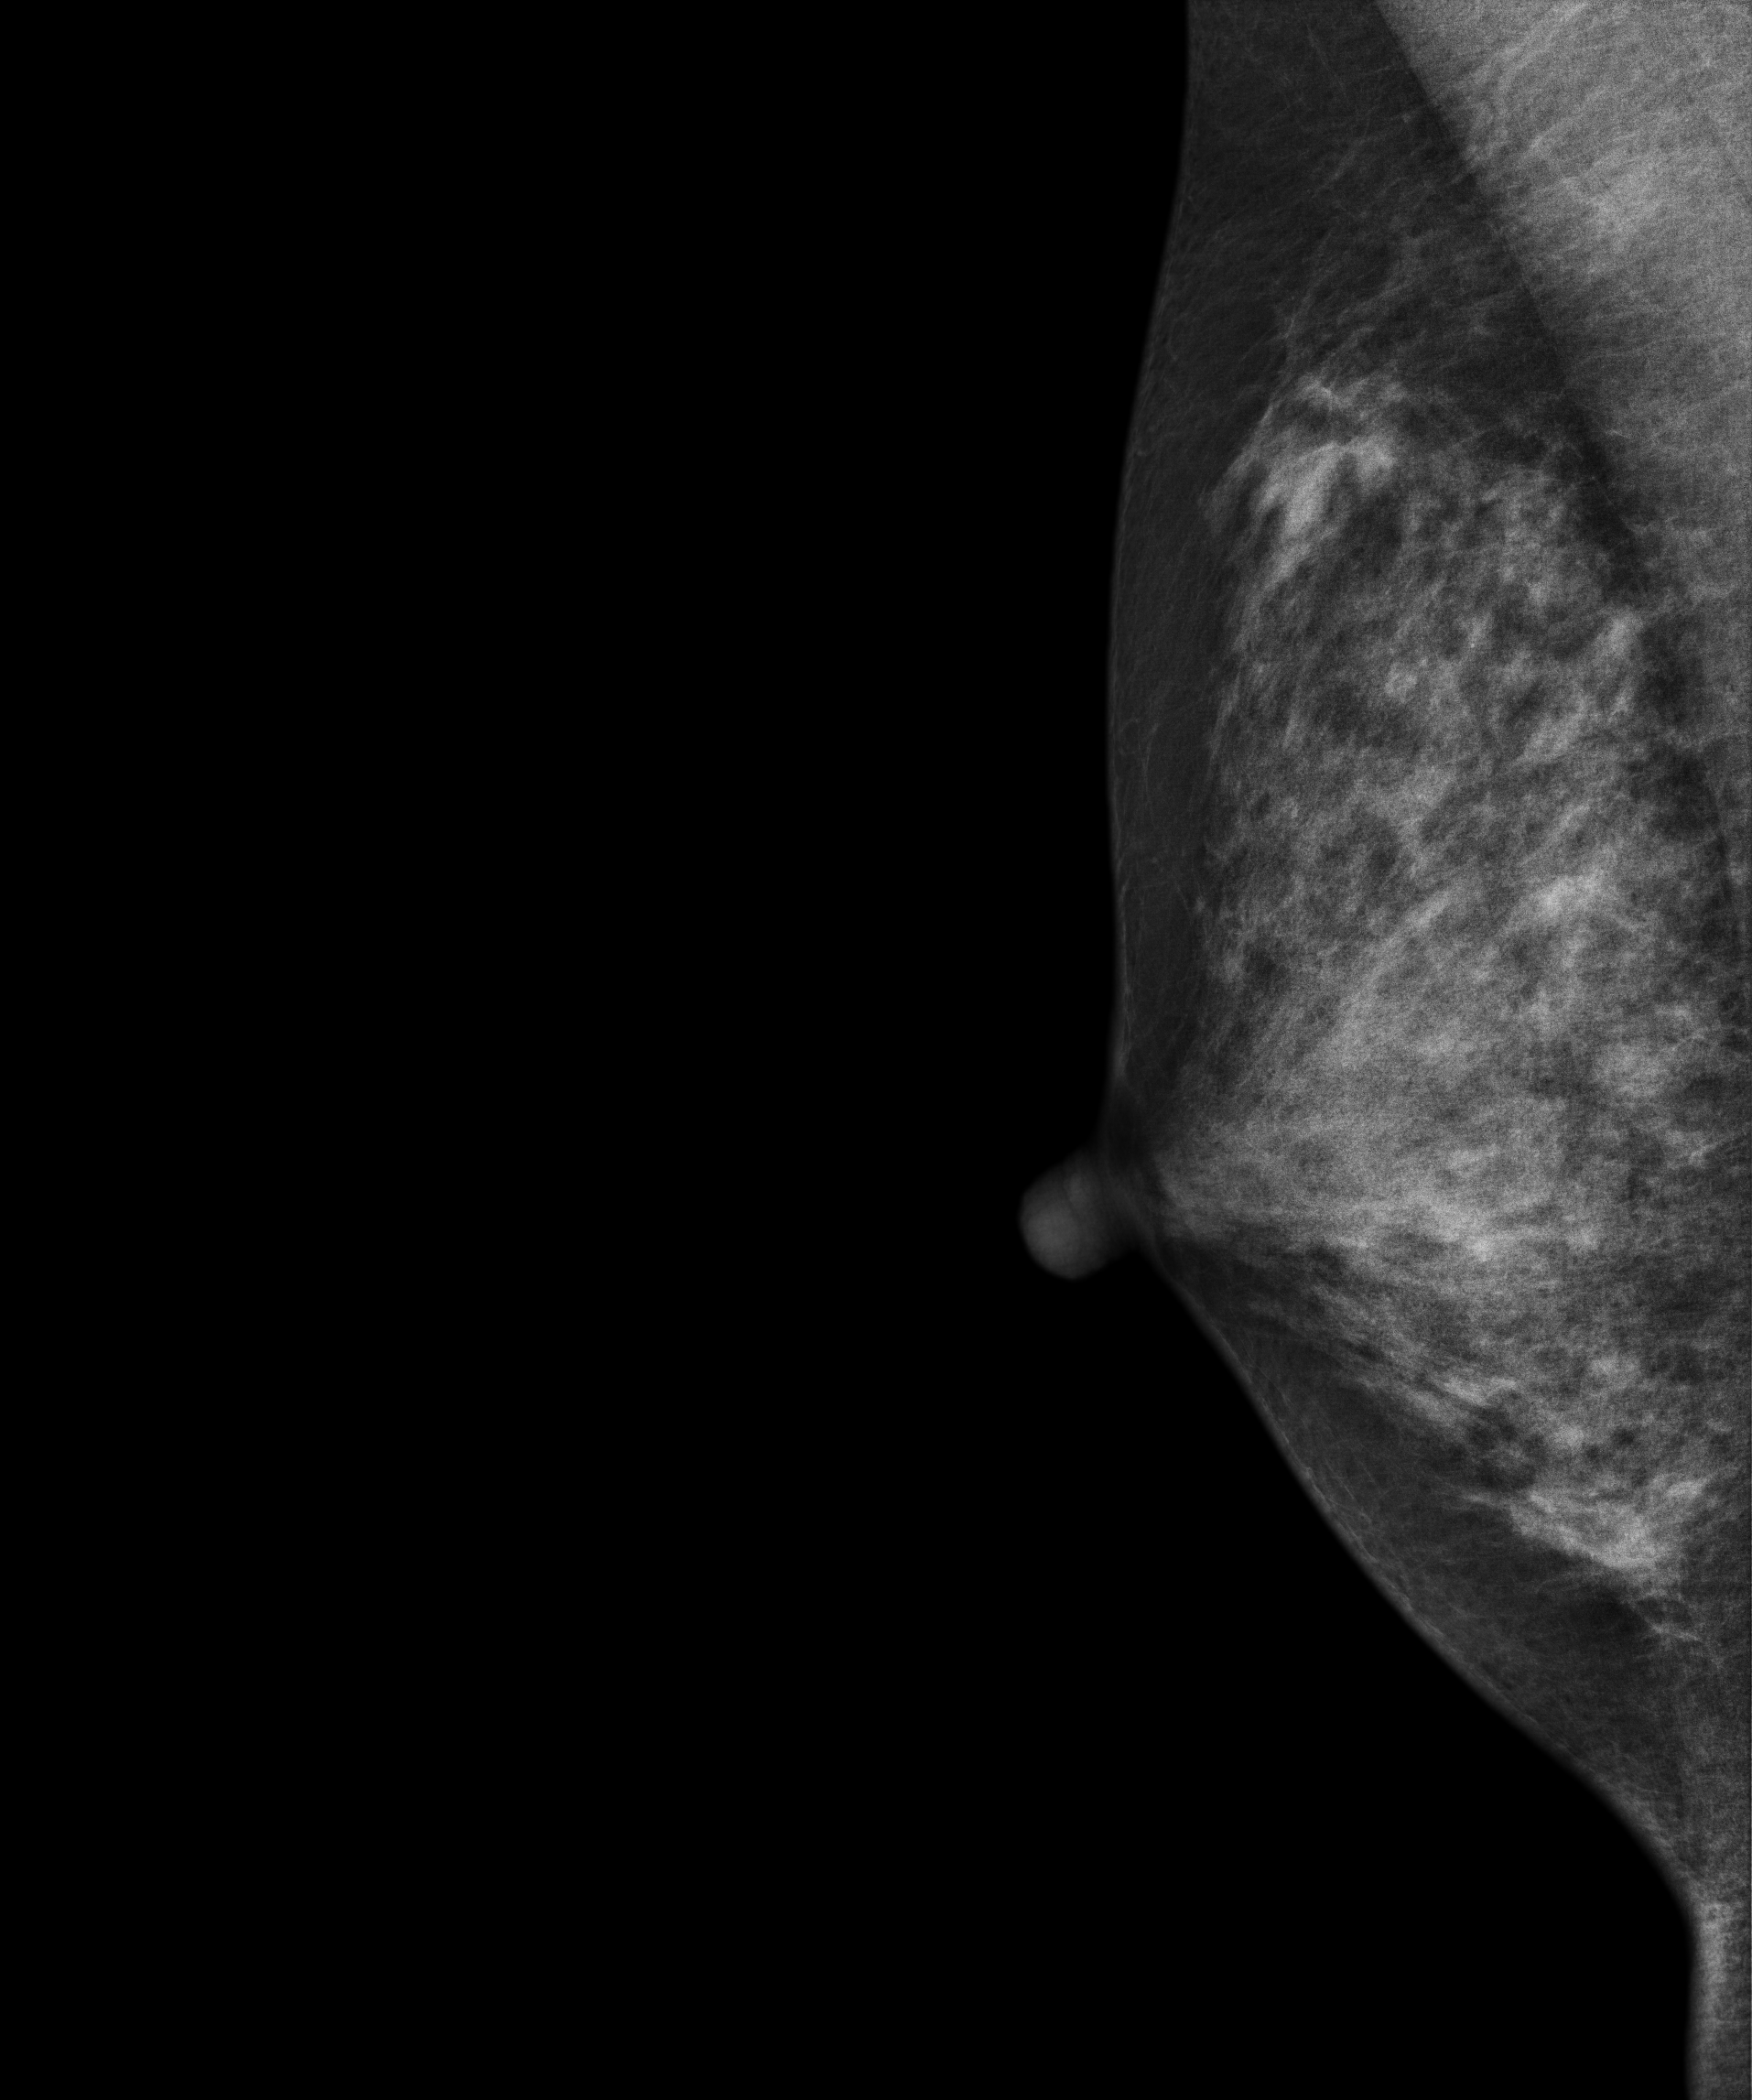
MLO mammogram of the right breast. Patient age 32.
Contralateral breast — no documented abnormality on this side.